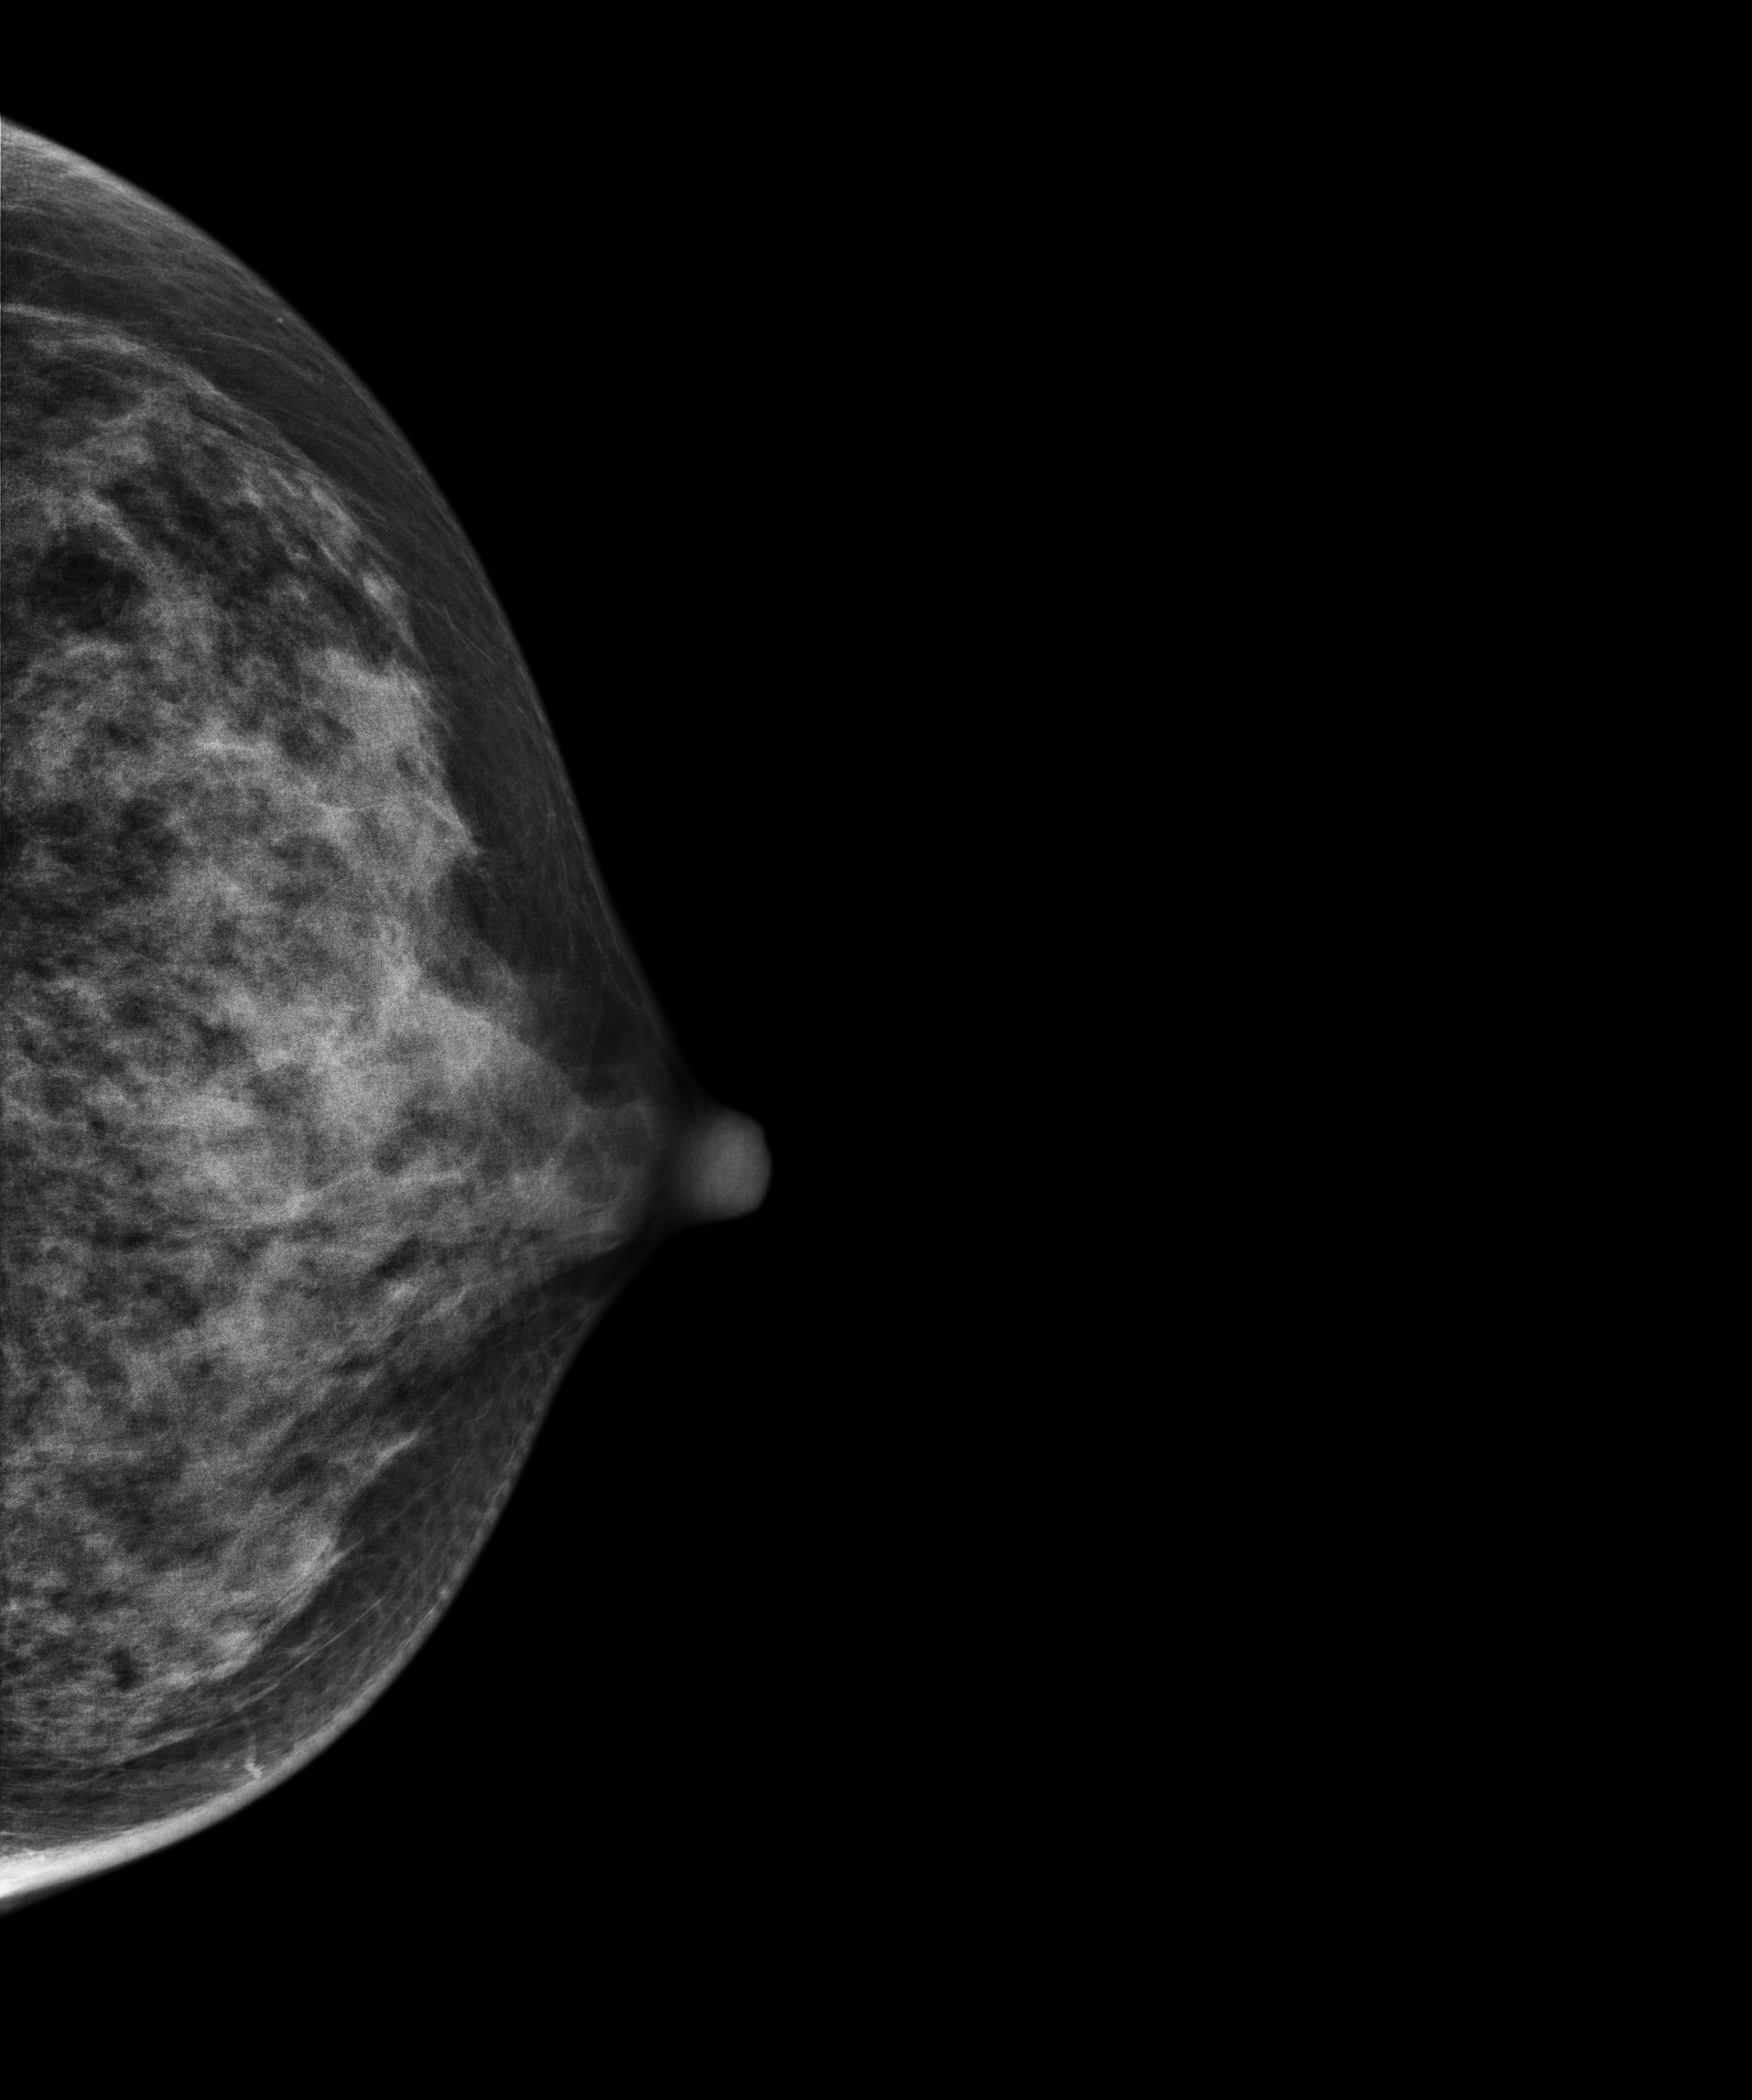
Left-breast mammogram, CC. 46 y/o patient.
Contralateral breast — no documented abnormality on this side.